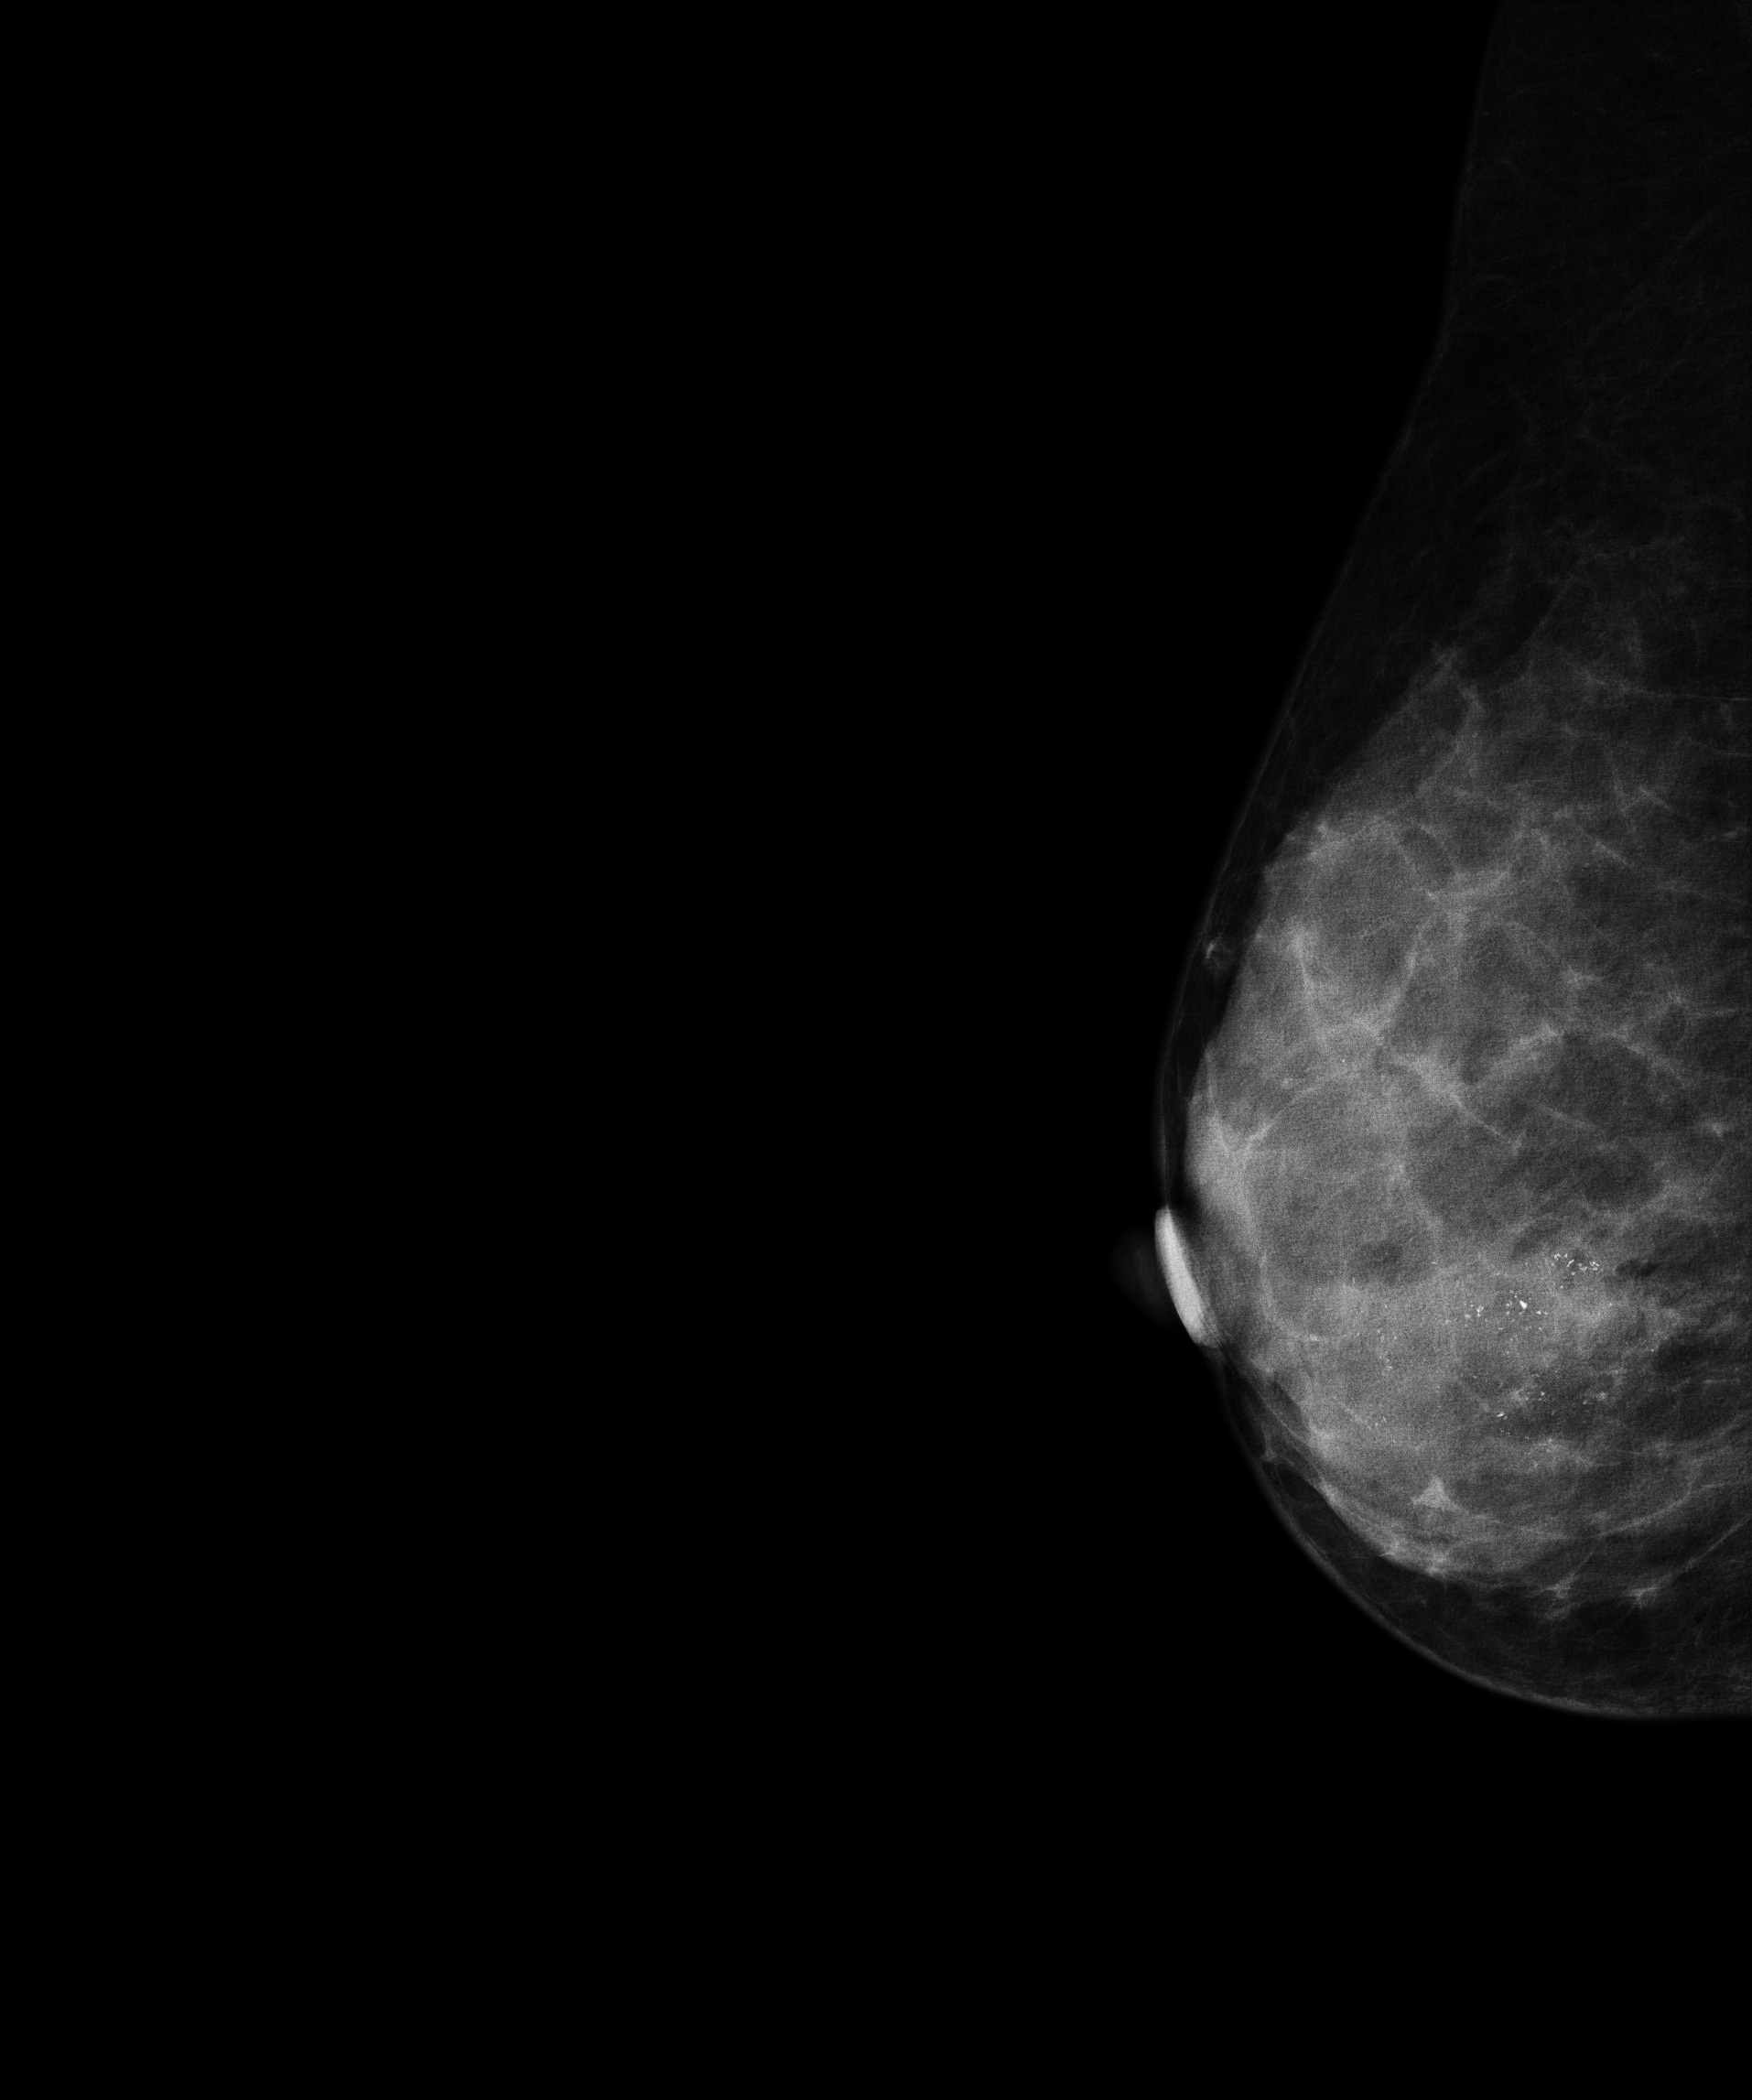
Right-breast mammogram, medio-lateral oblique. Patient age 49.
This breast has calcifications, biopsy-confirmed malignant. Molecular subtype: HER2-enriched.